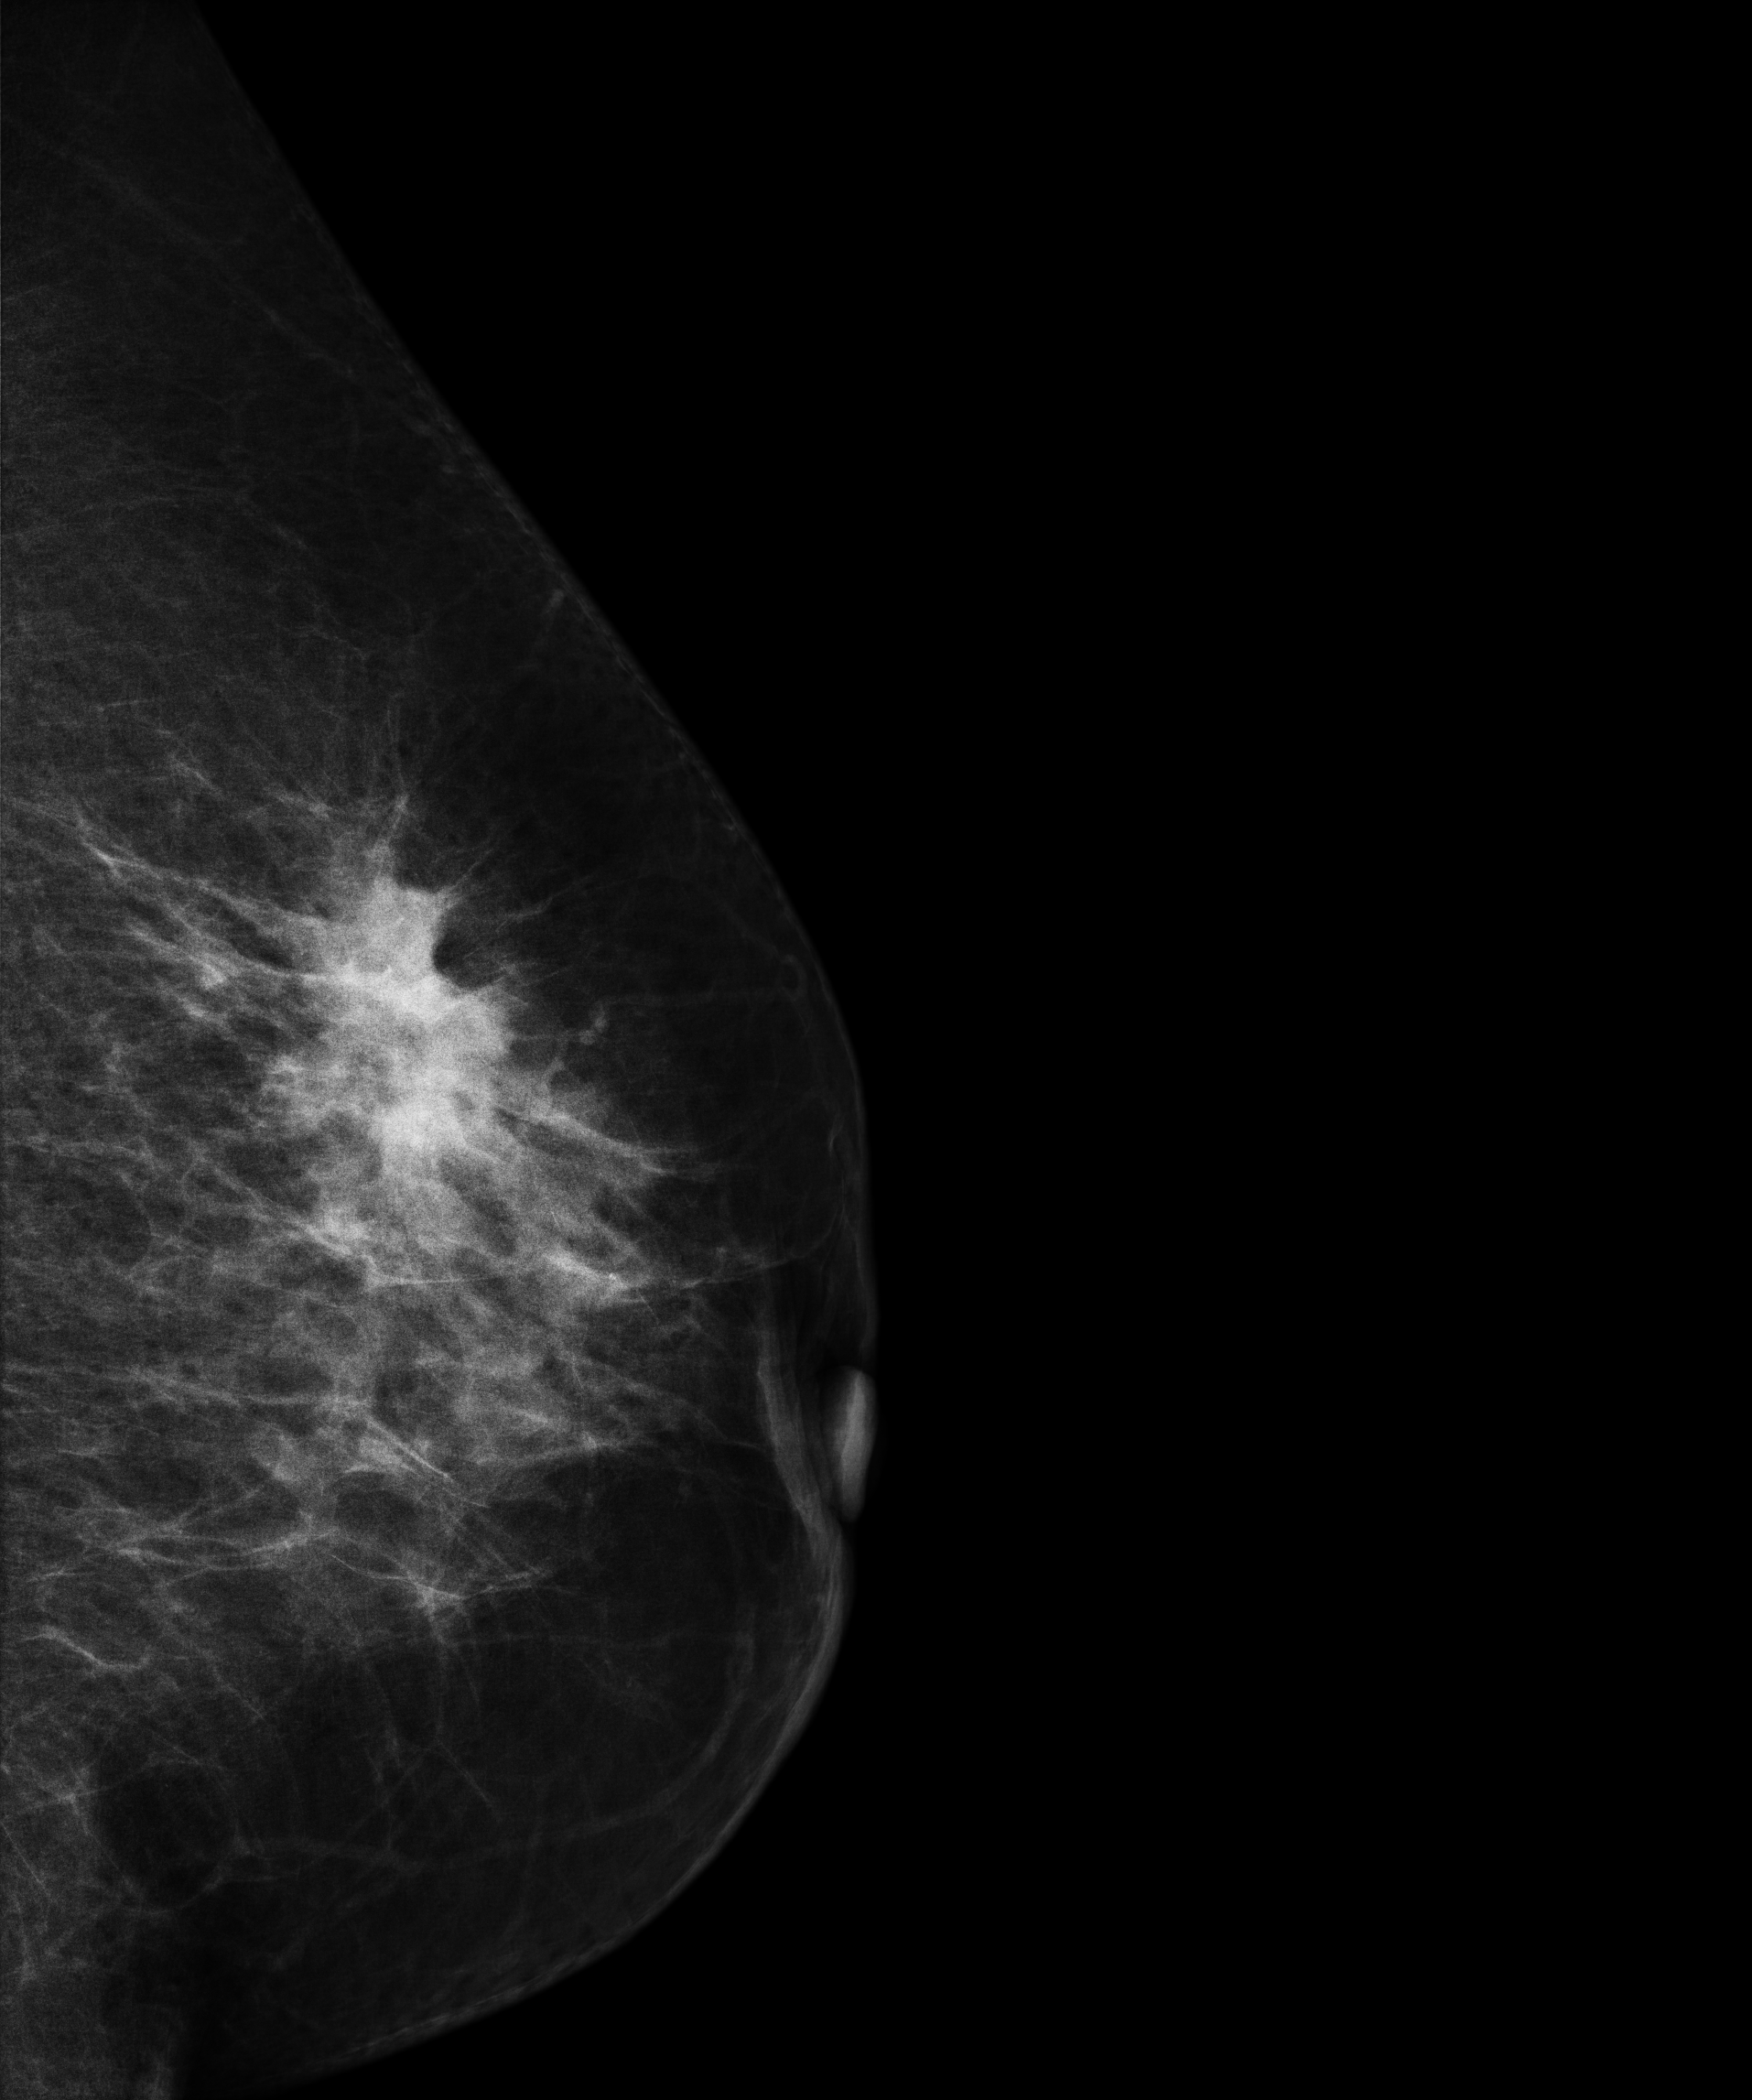
MLO mammogram of the left breast. 62 y/o patient.
This breast has a mass, pathology-confirmed malignant. Molecular subtype: luminal A.